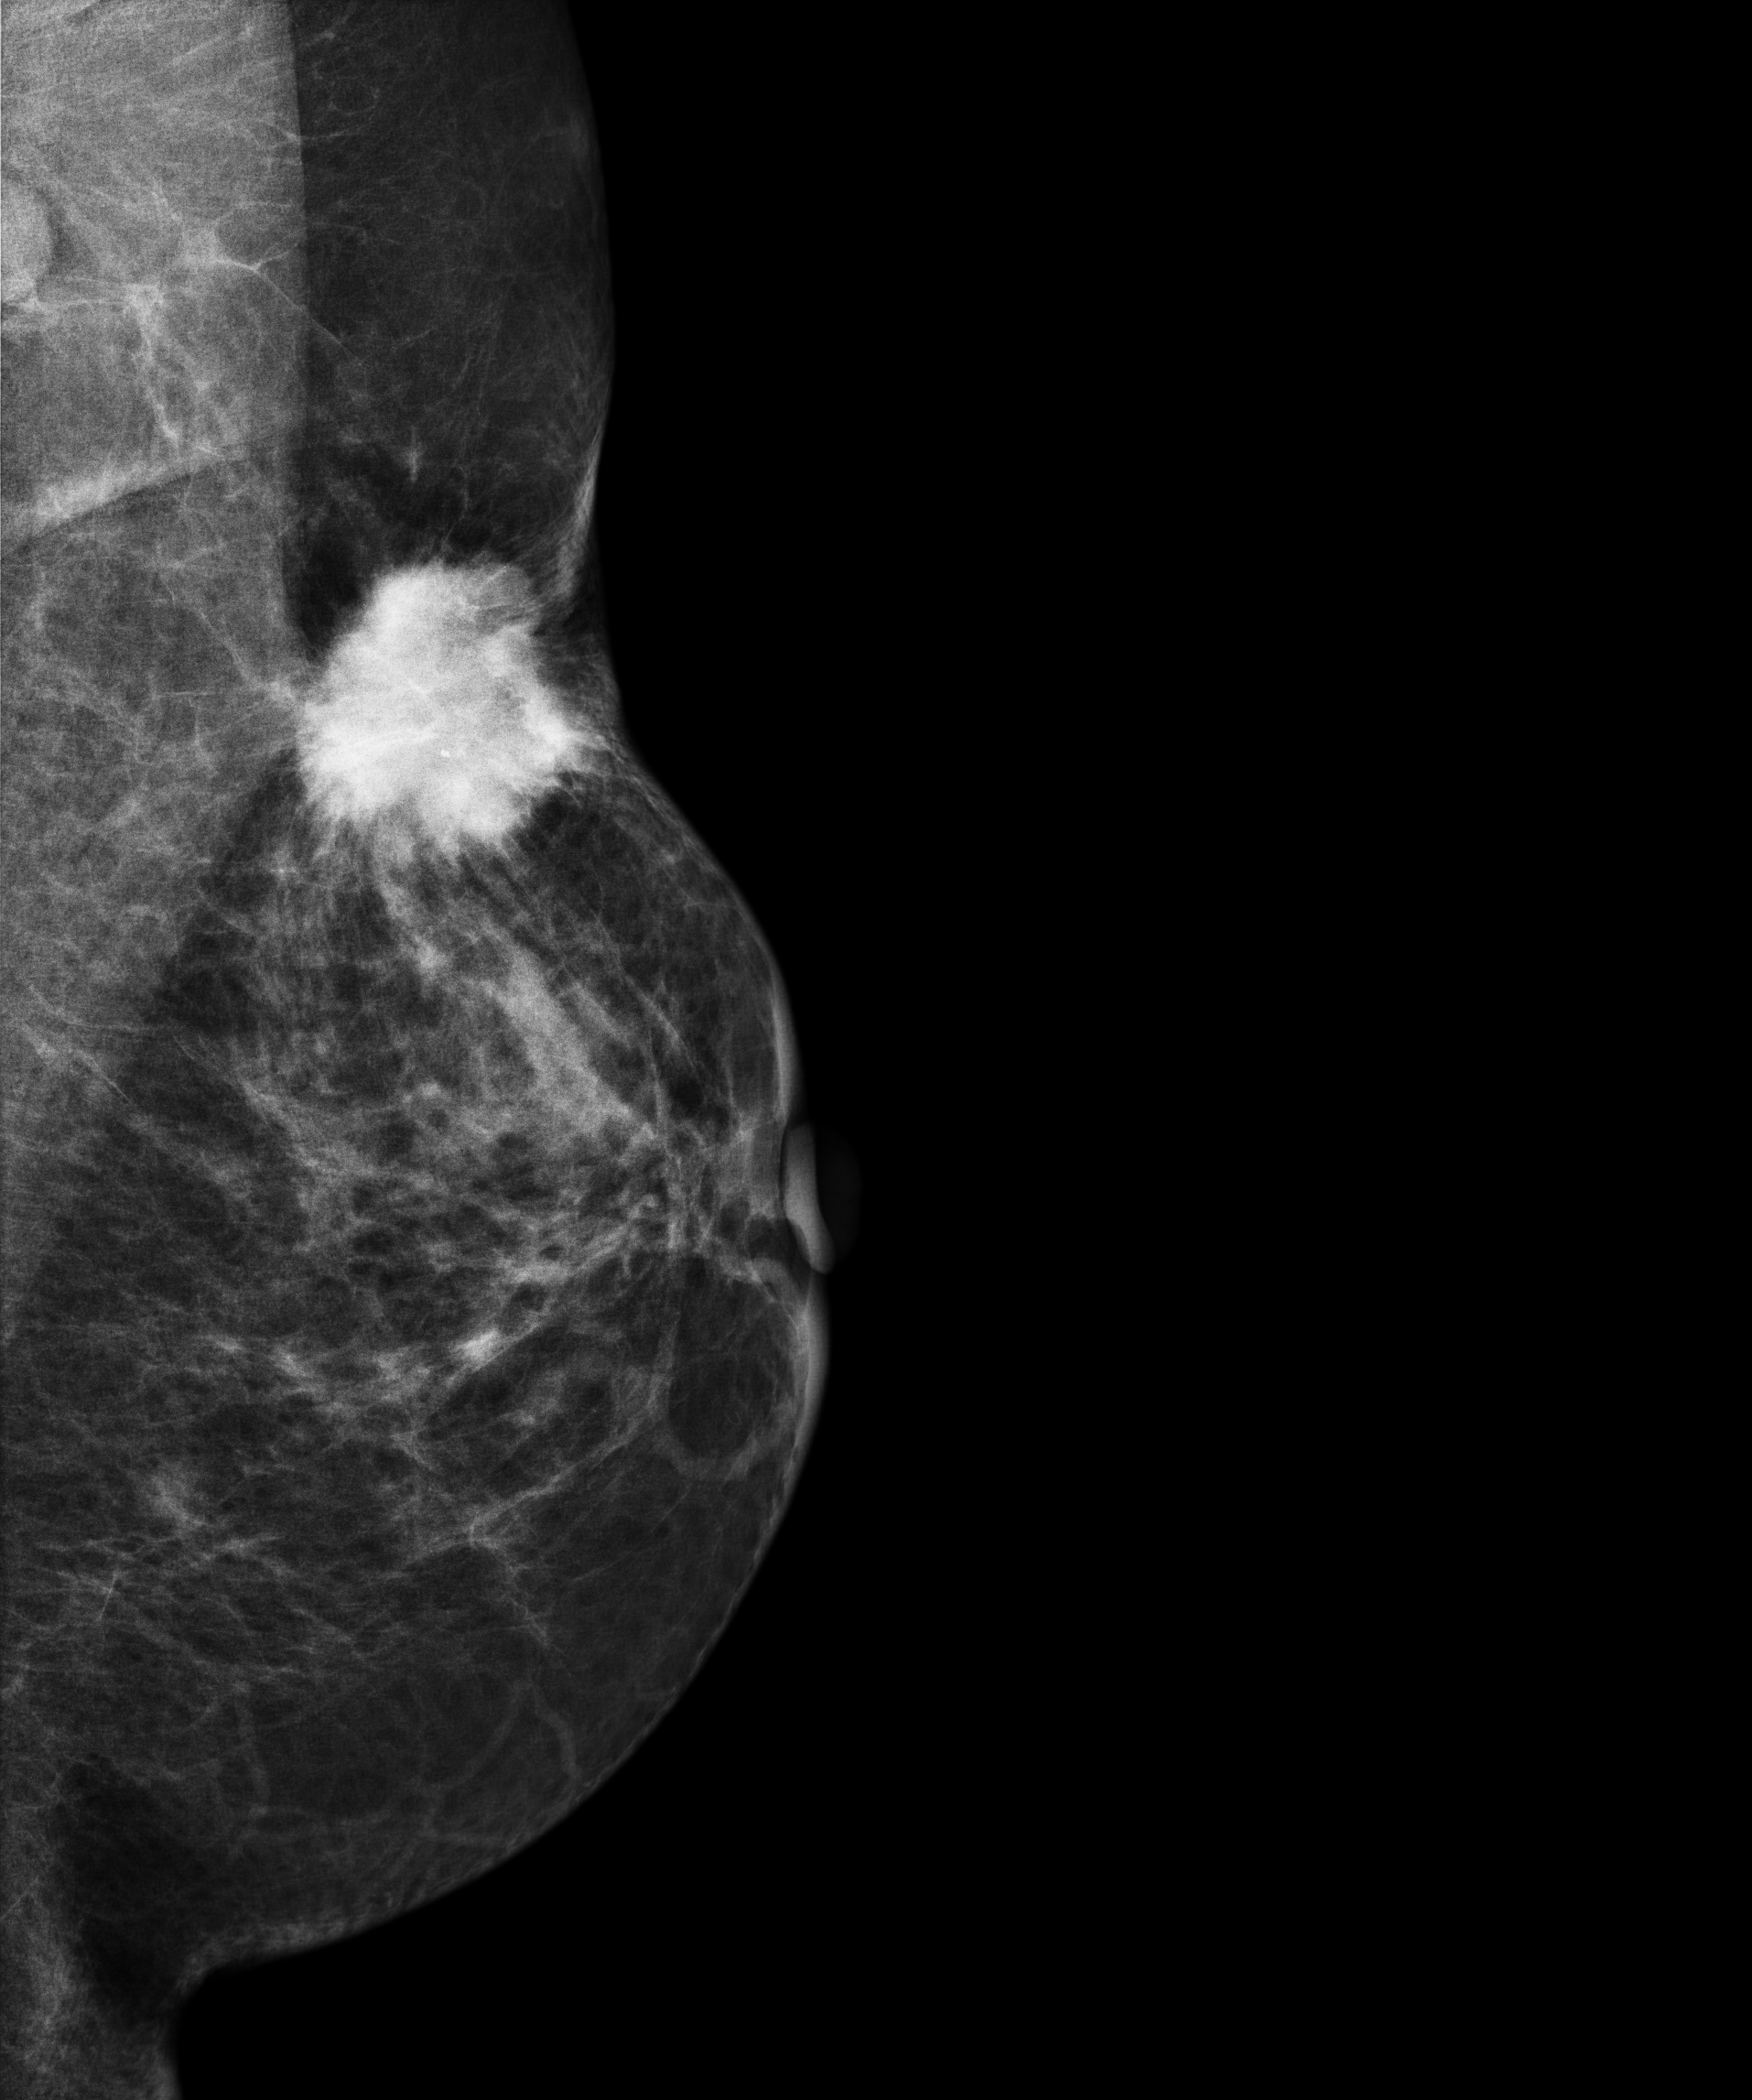
Mammogram — left MLO. 57 y/o patient.
This breast has a mass, histologically confirmed malignant. Molecular subtype: luminal A.